Medio-lateral oblique mammogram of the left breast. 55 y/o patient.
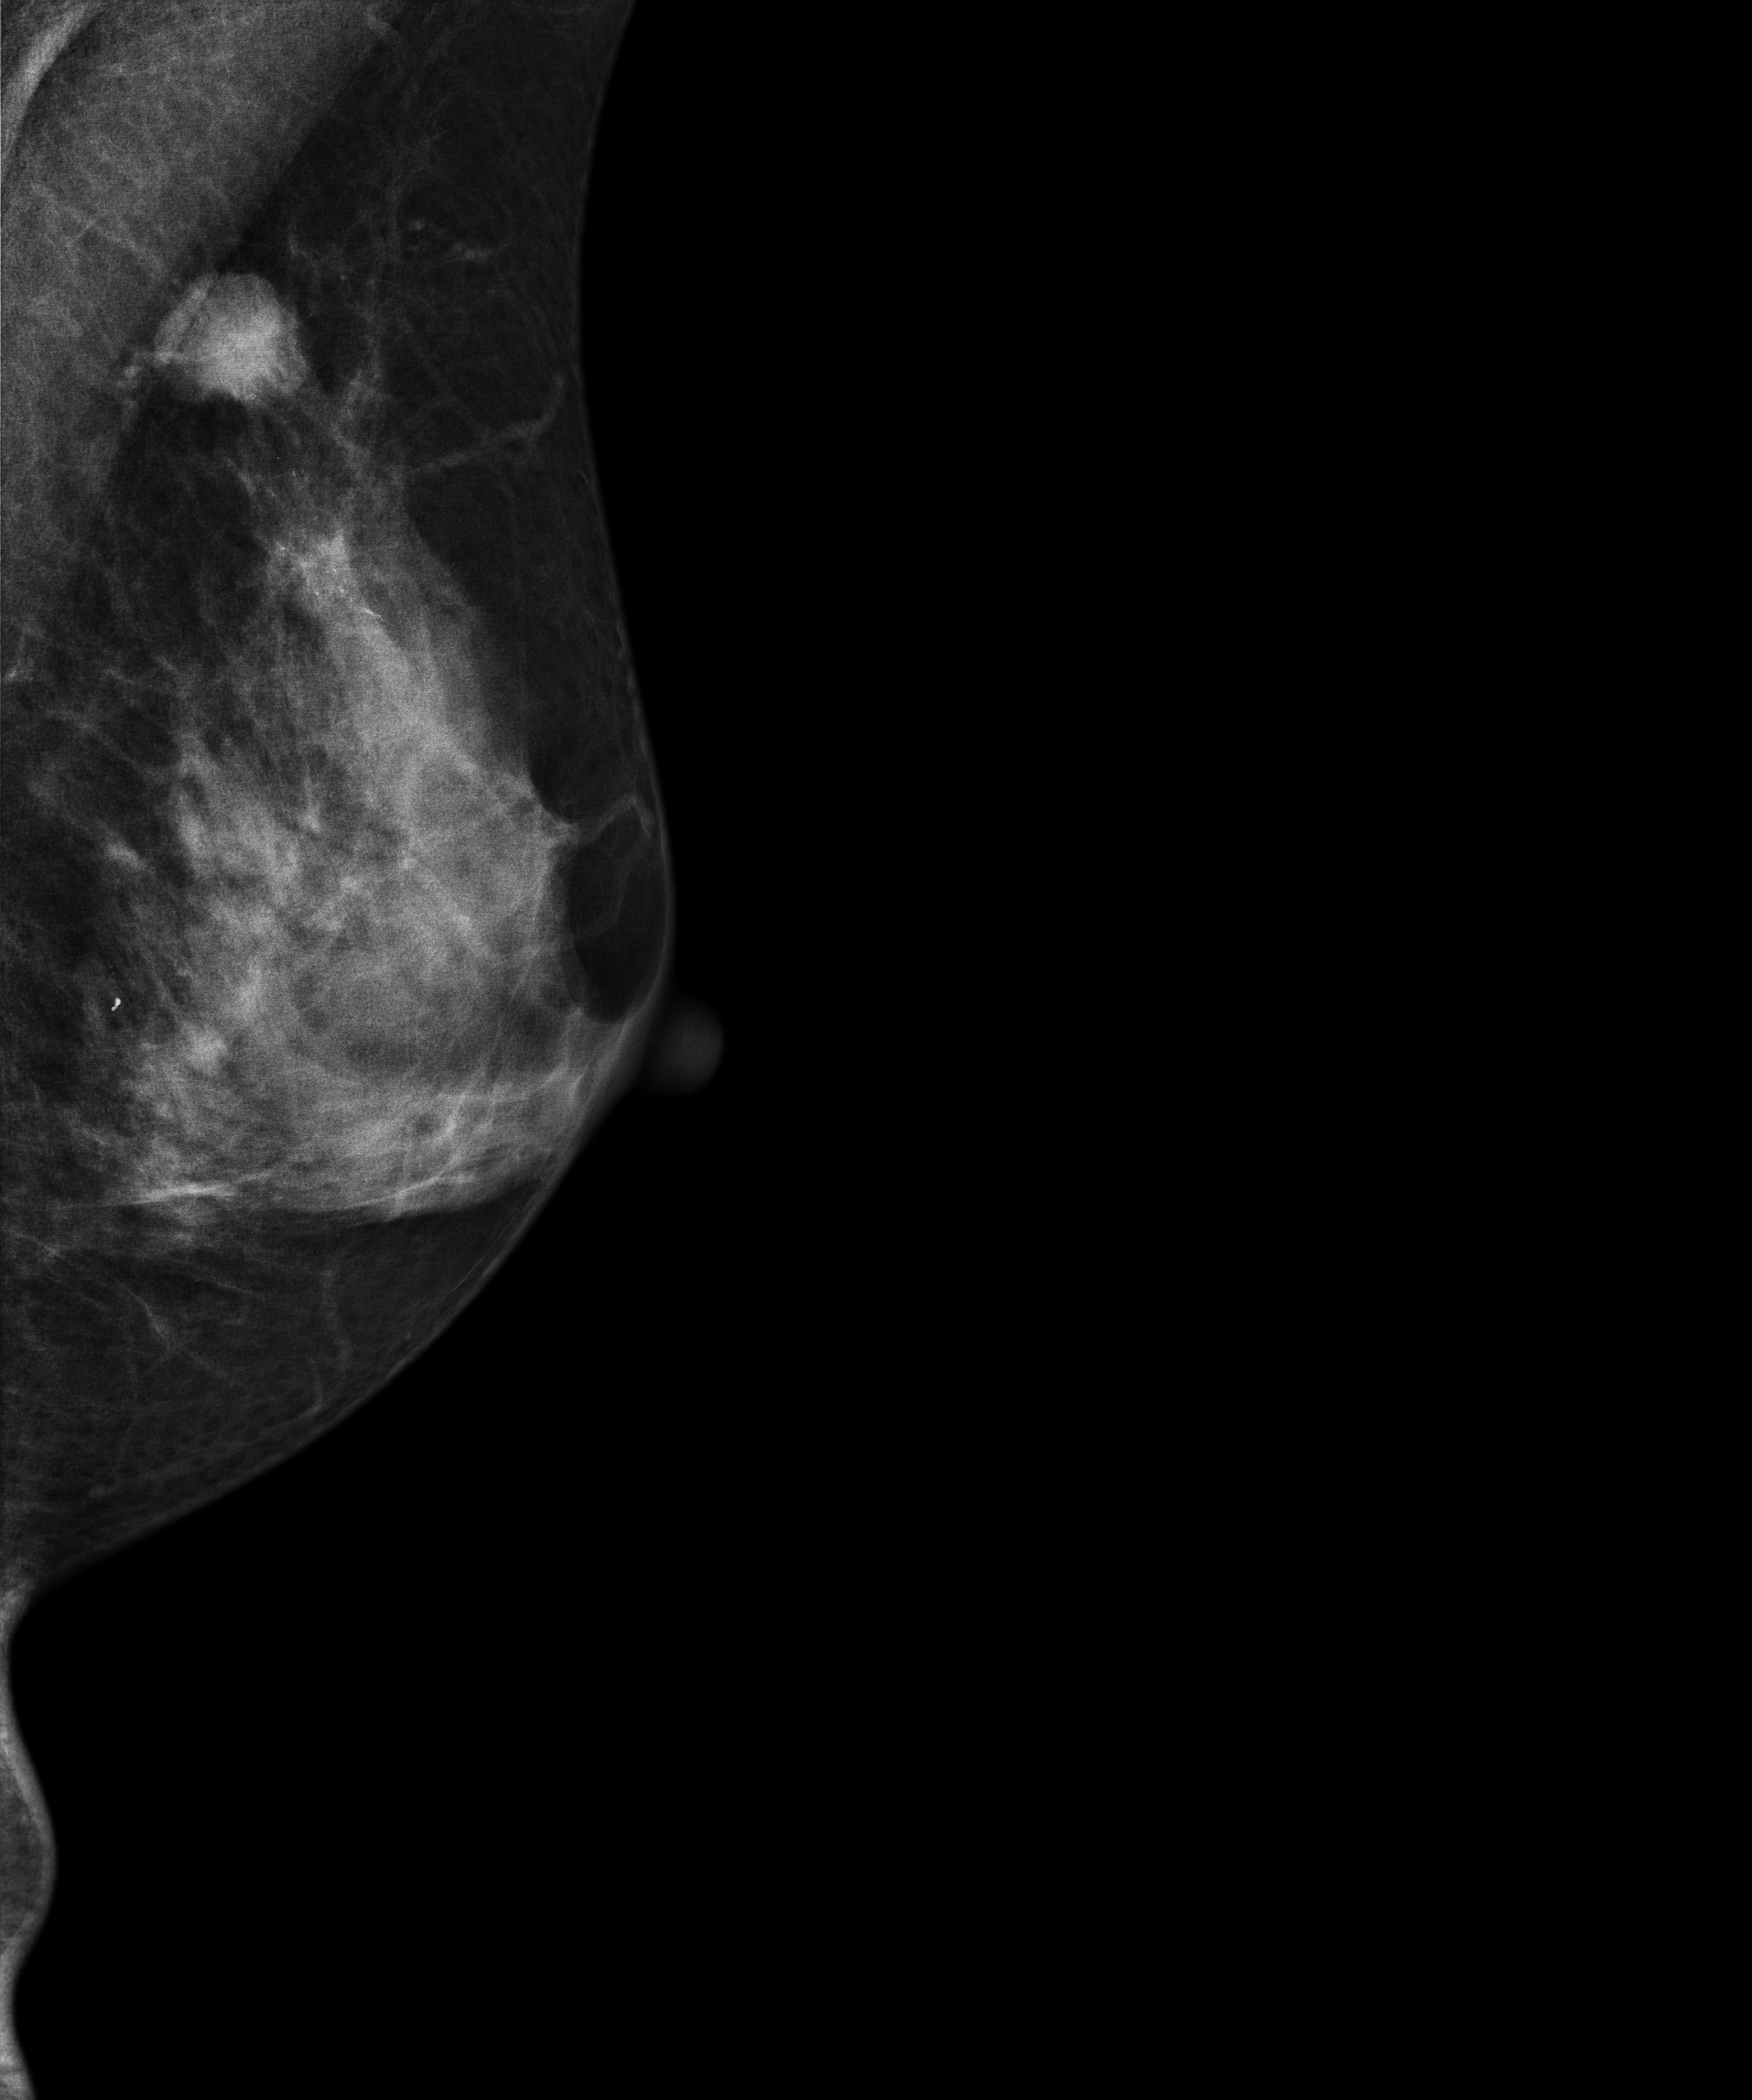
This breast has a mass and calcifications, pathology-confirmed malignant. Molecular subtype: triple-negative.